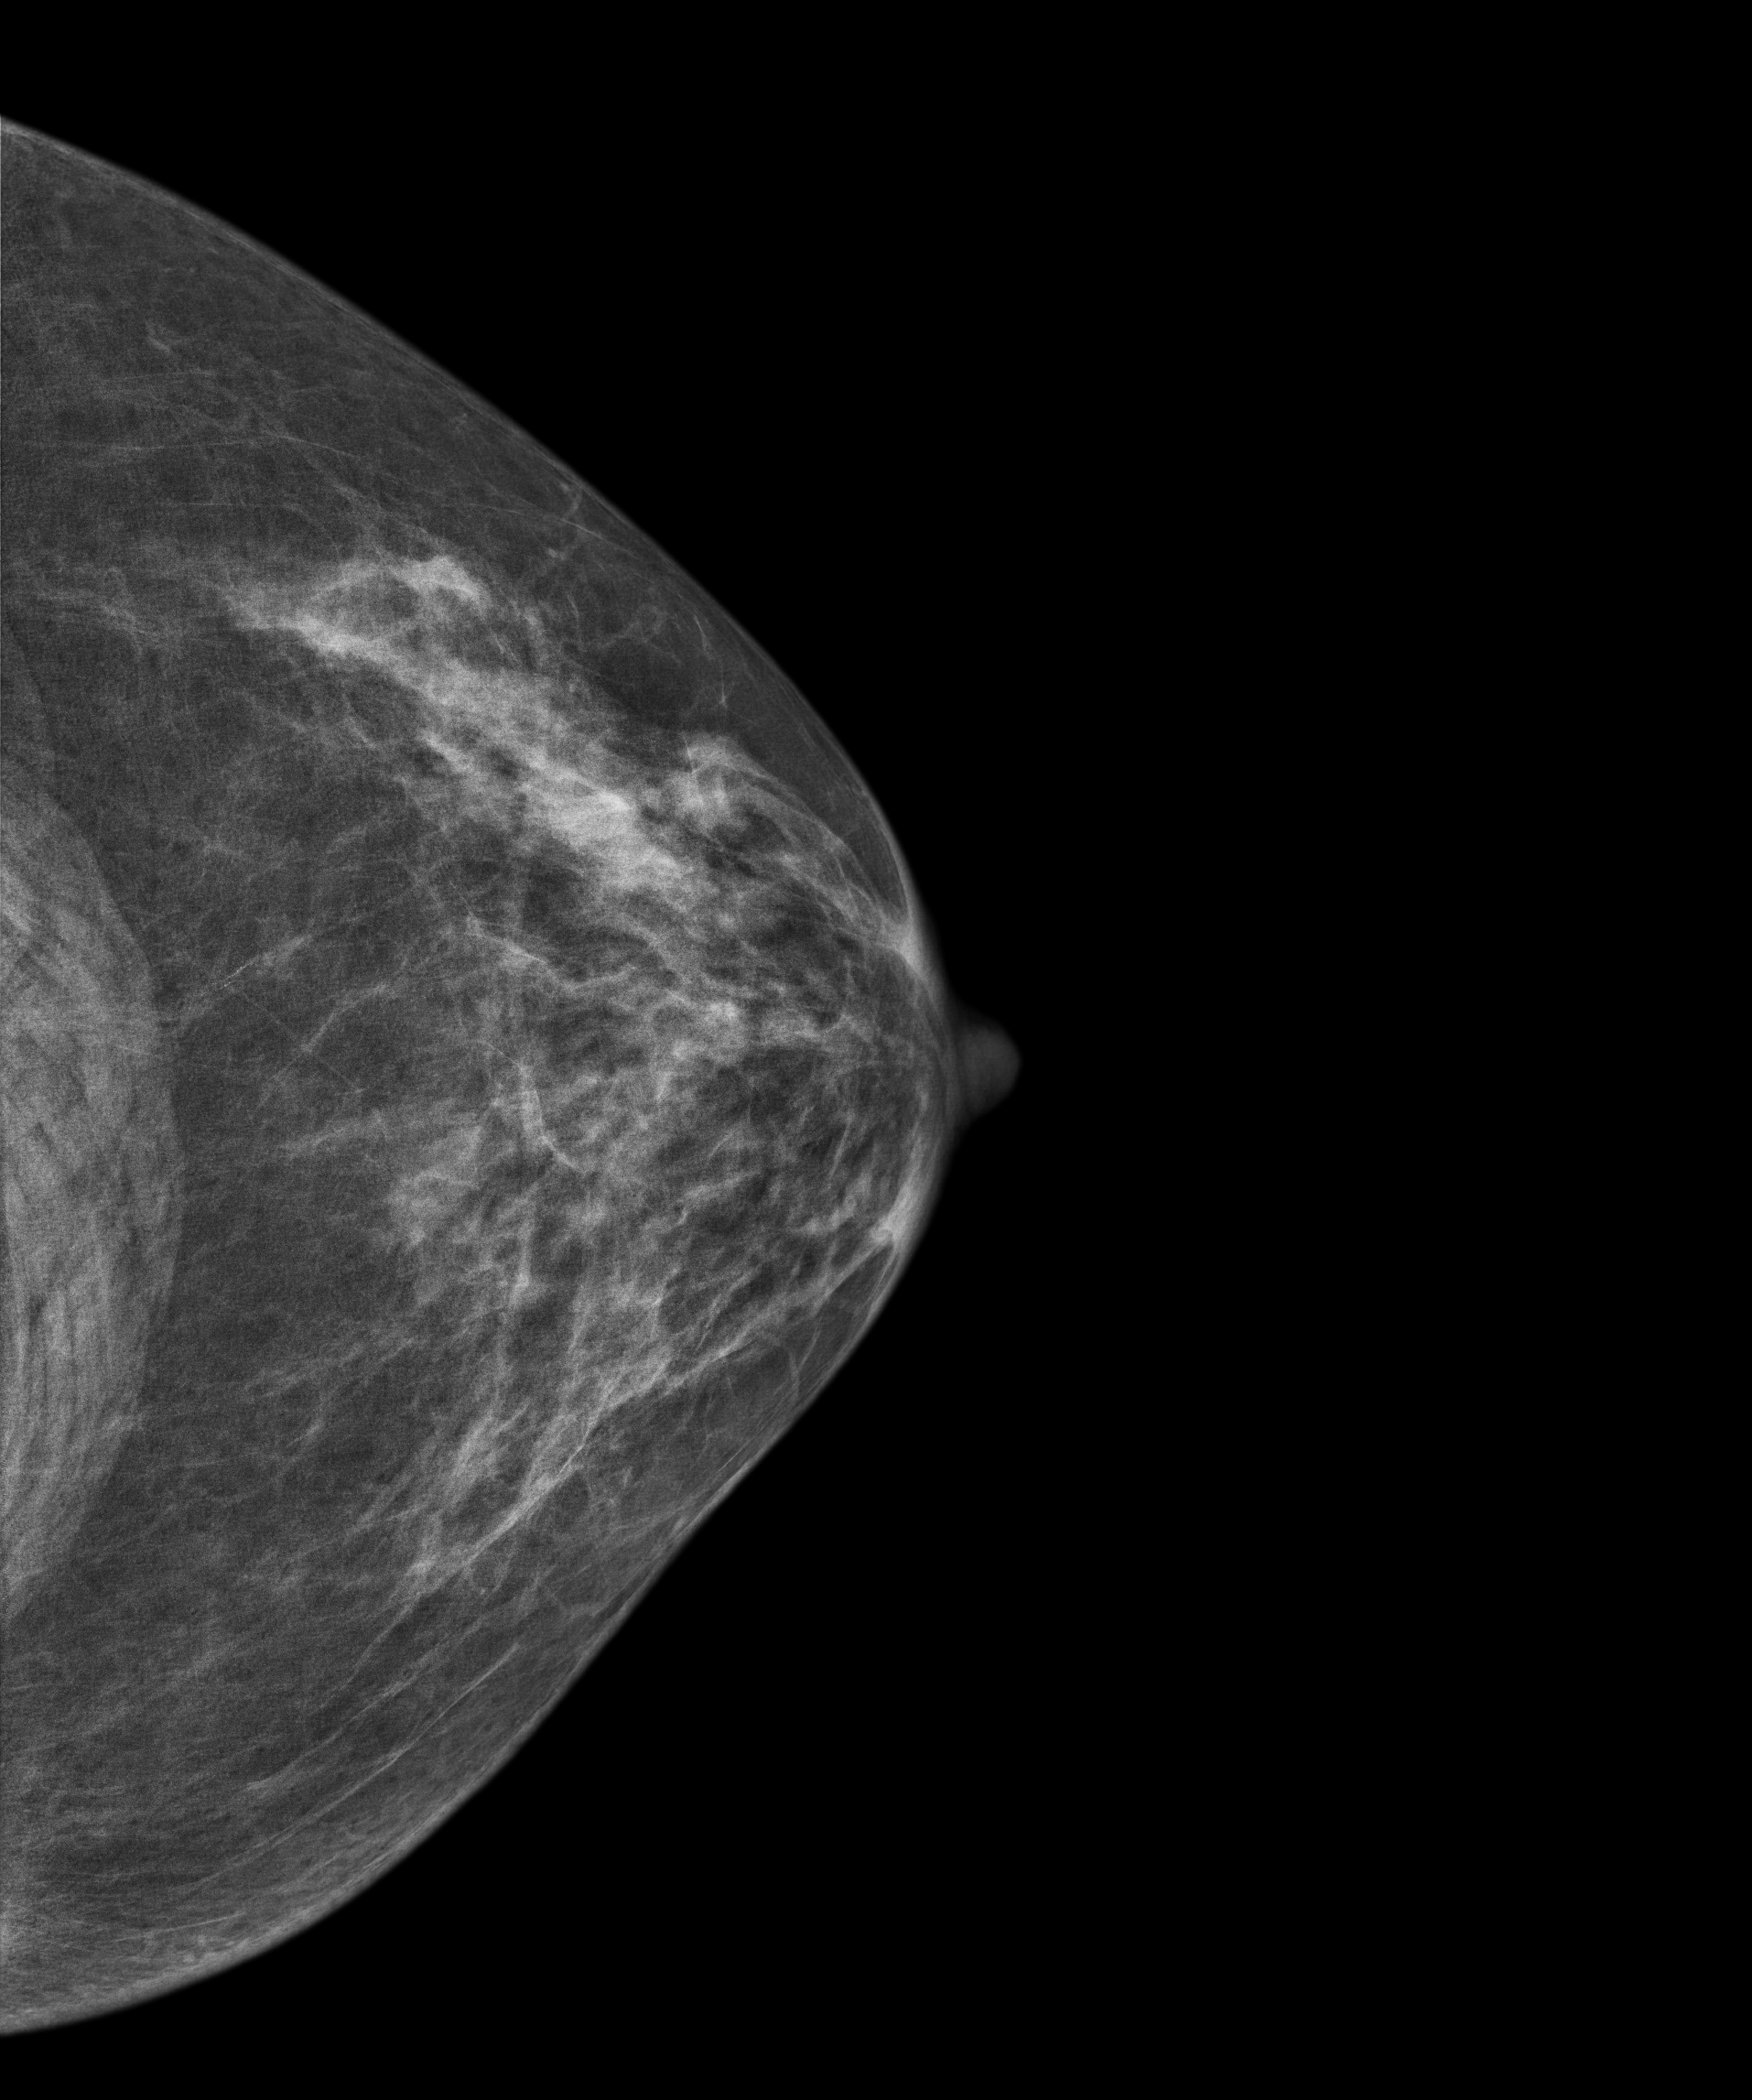
Left-breast mammogram, cranio-caudal. Patient age 61.
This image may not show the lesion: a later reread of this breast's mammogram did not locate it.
This breast has a mass, biopsy-confirmed benign.